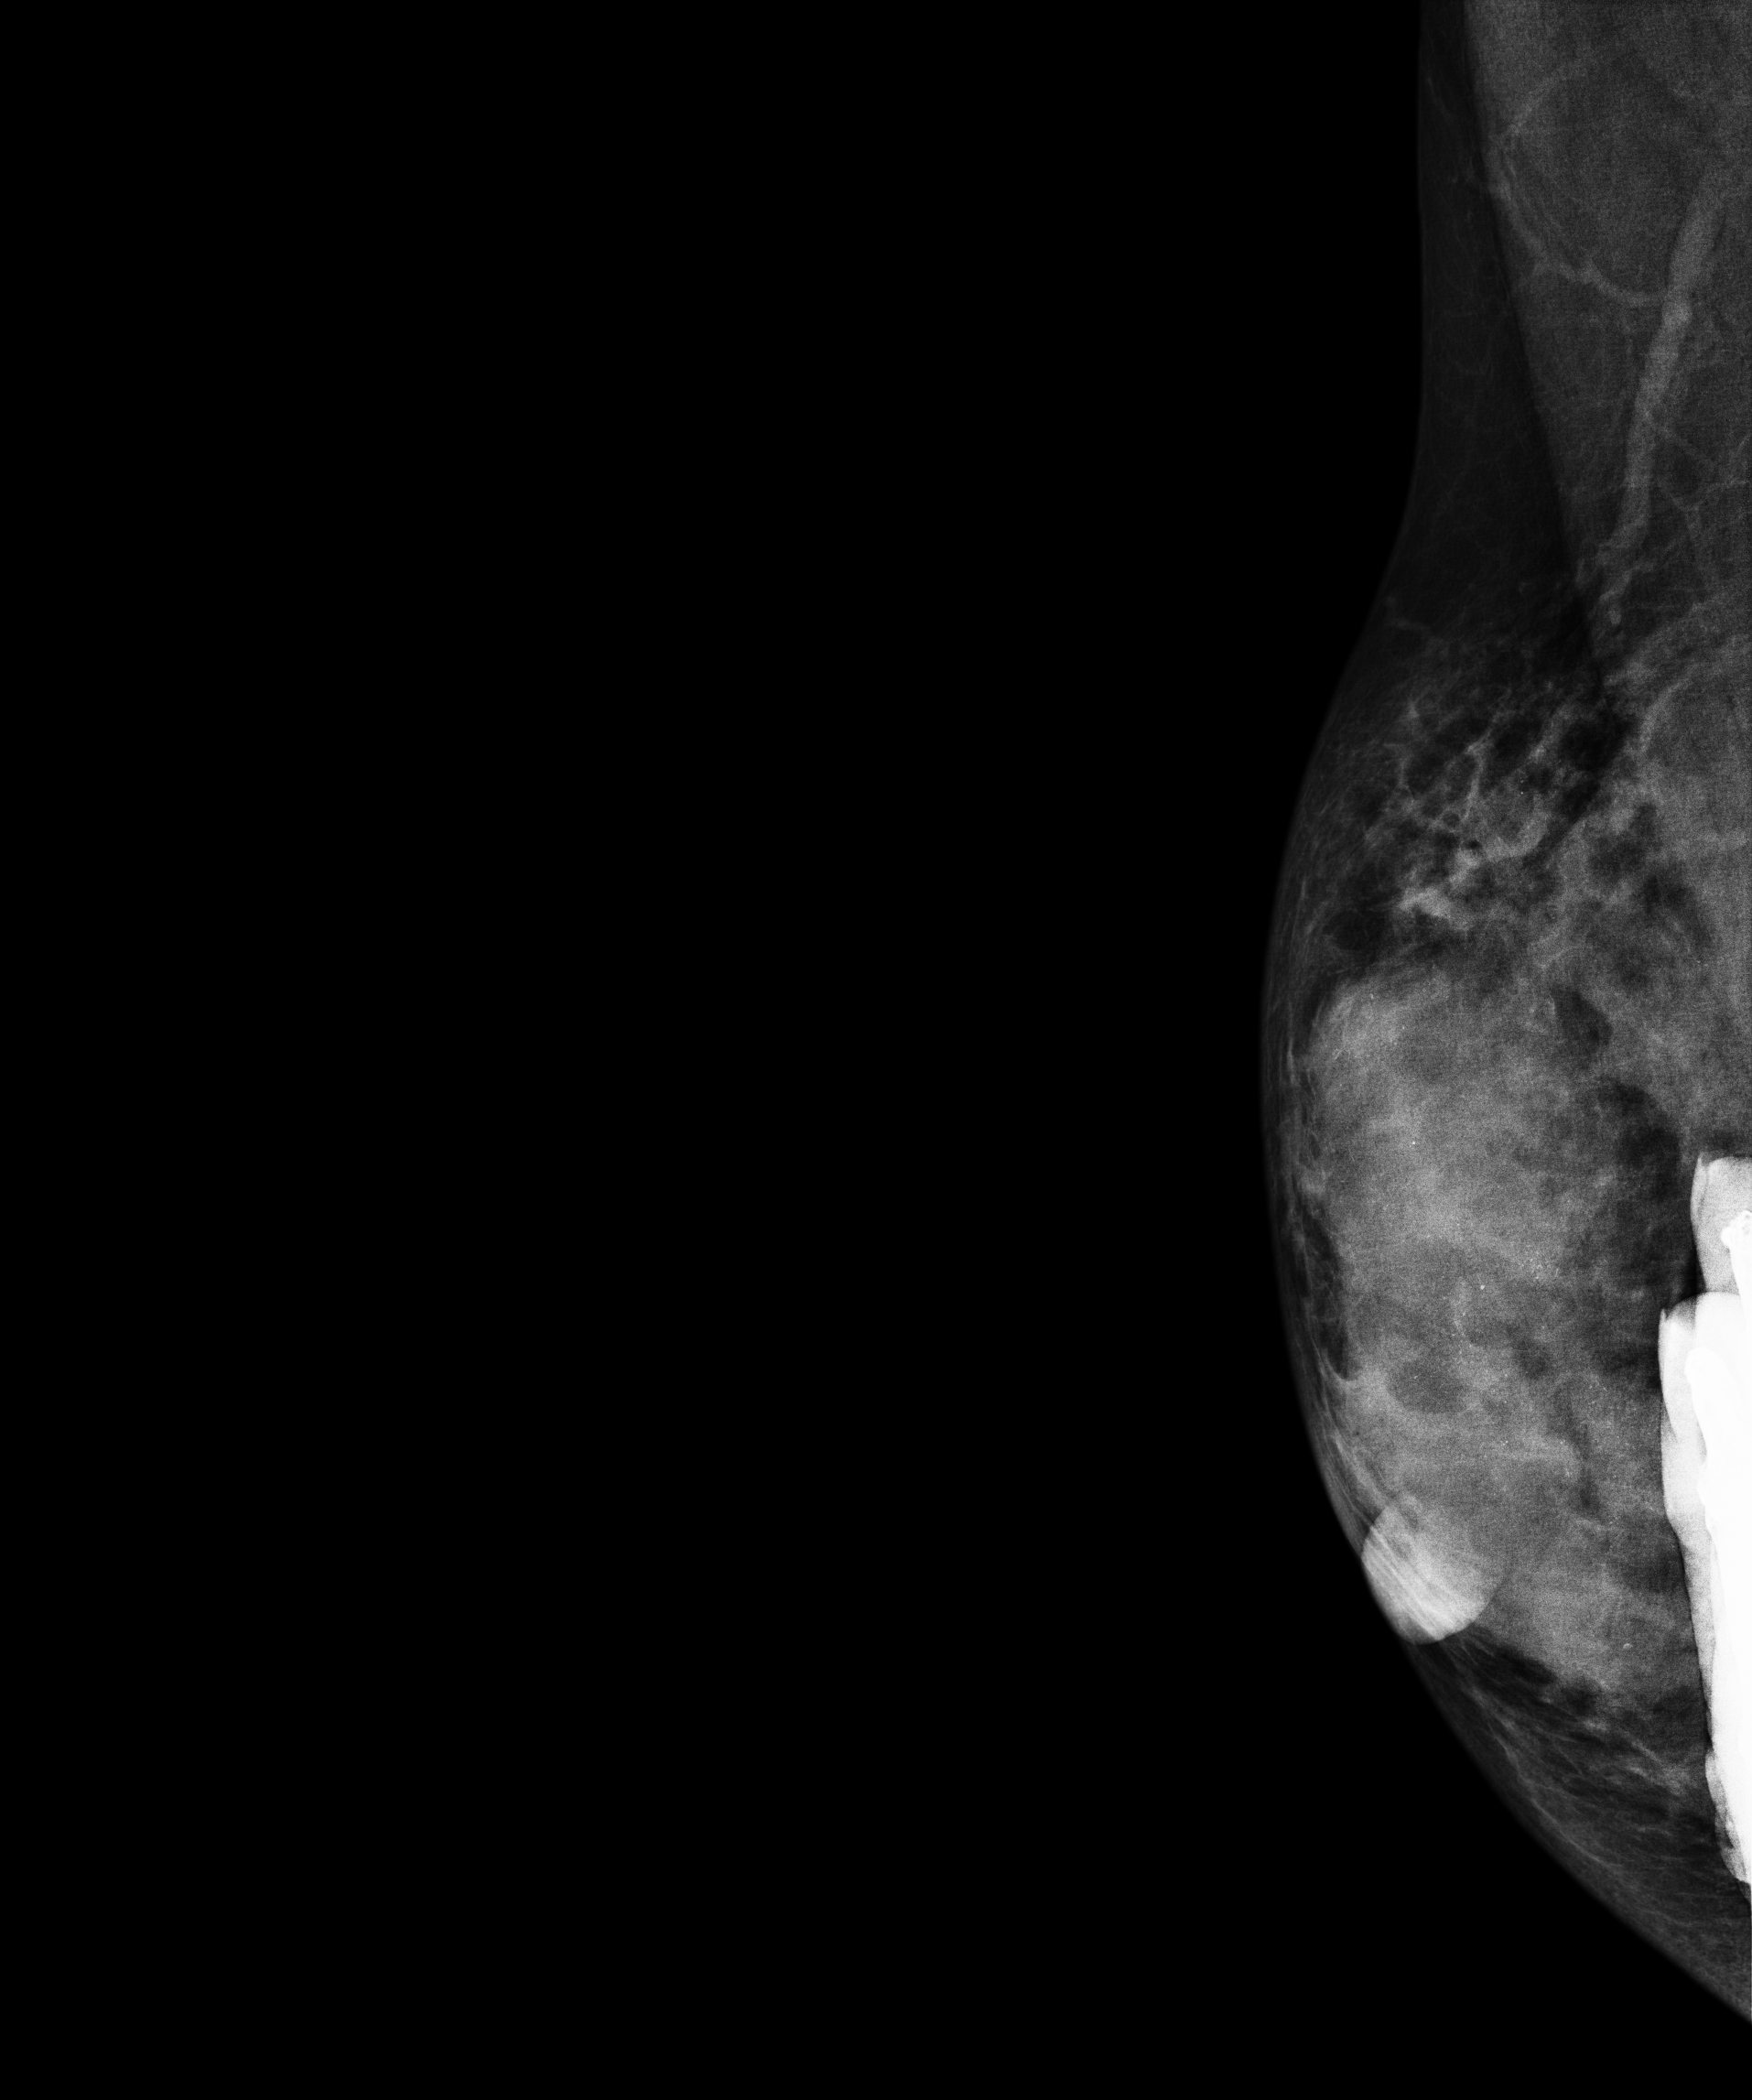
Mammogram, right breast, CC view. 51-year-old patient.
This breast has calcifications, biopsy-confirmed malignant.